Digital mammography. Left breast, medio-lateral oblique projection. 50 y/o patient.
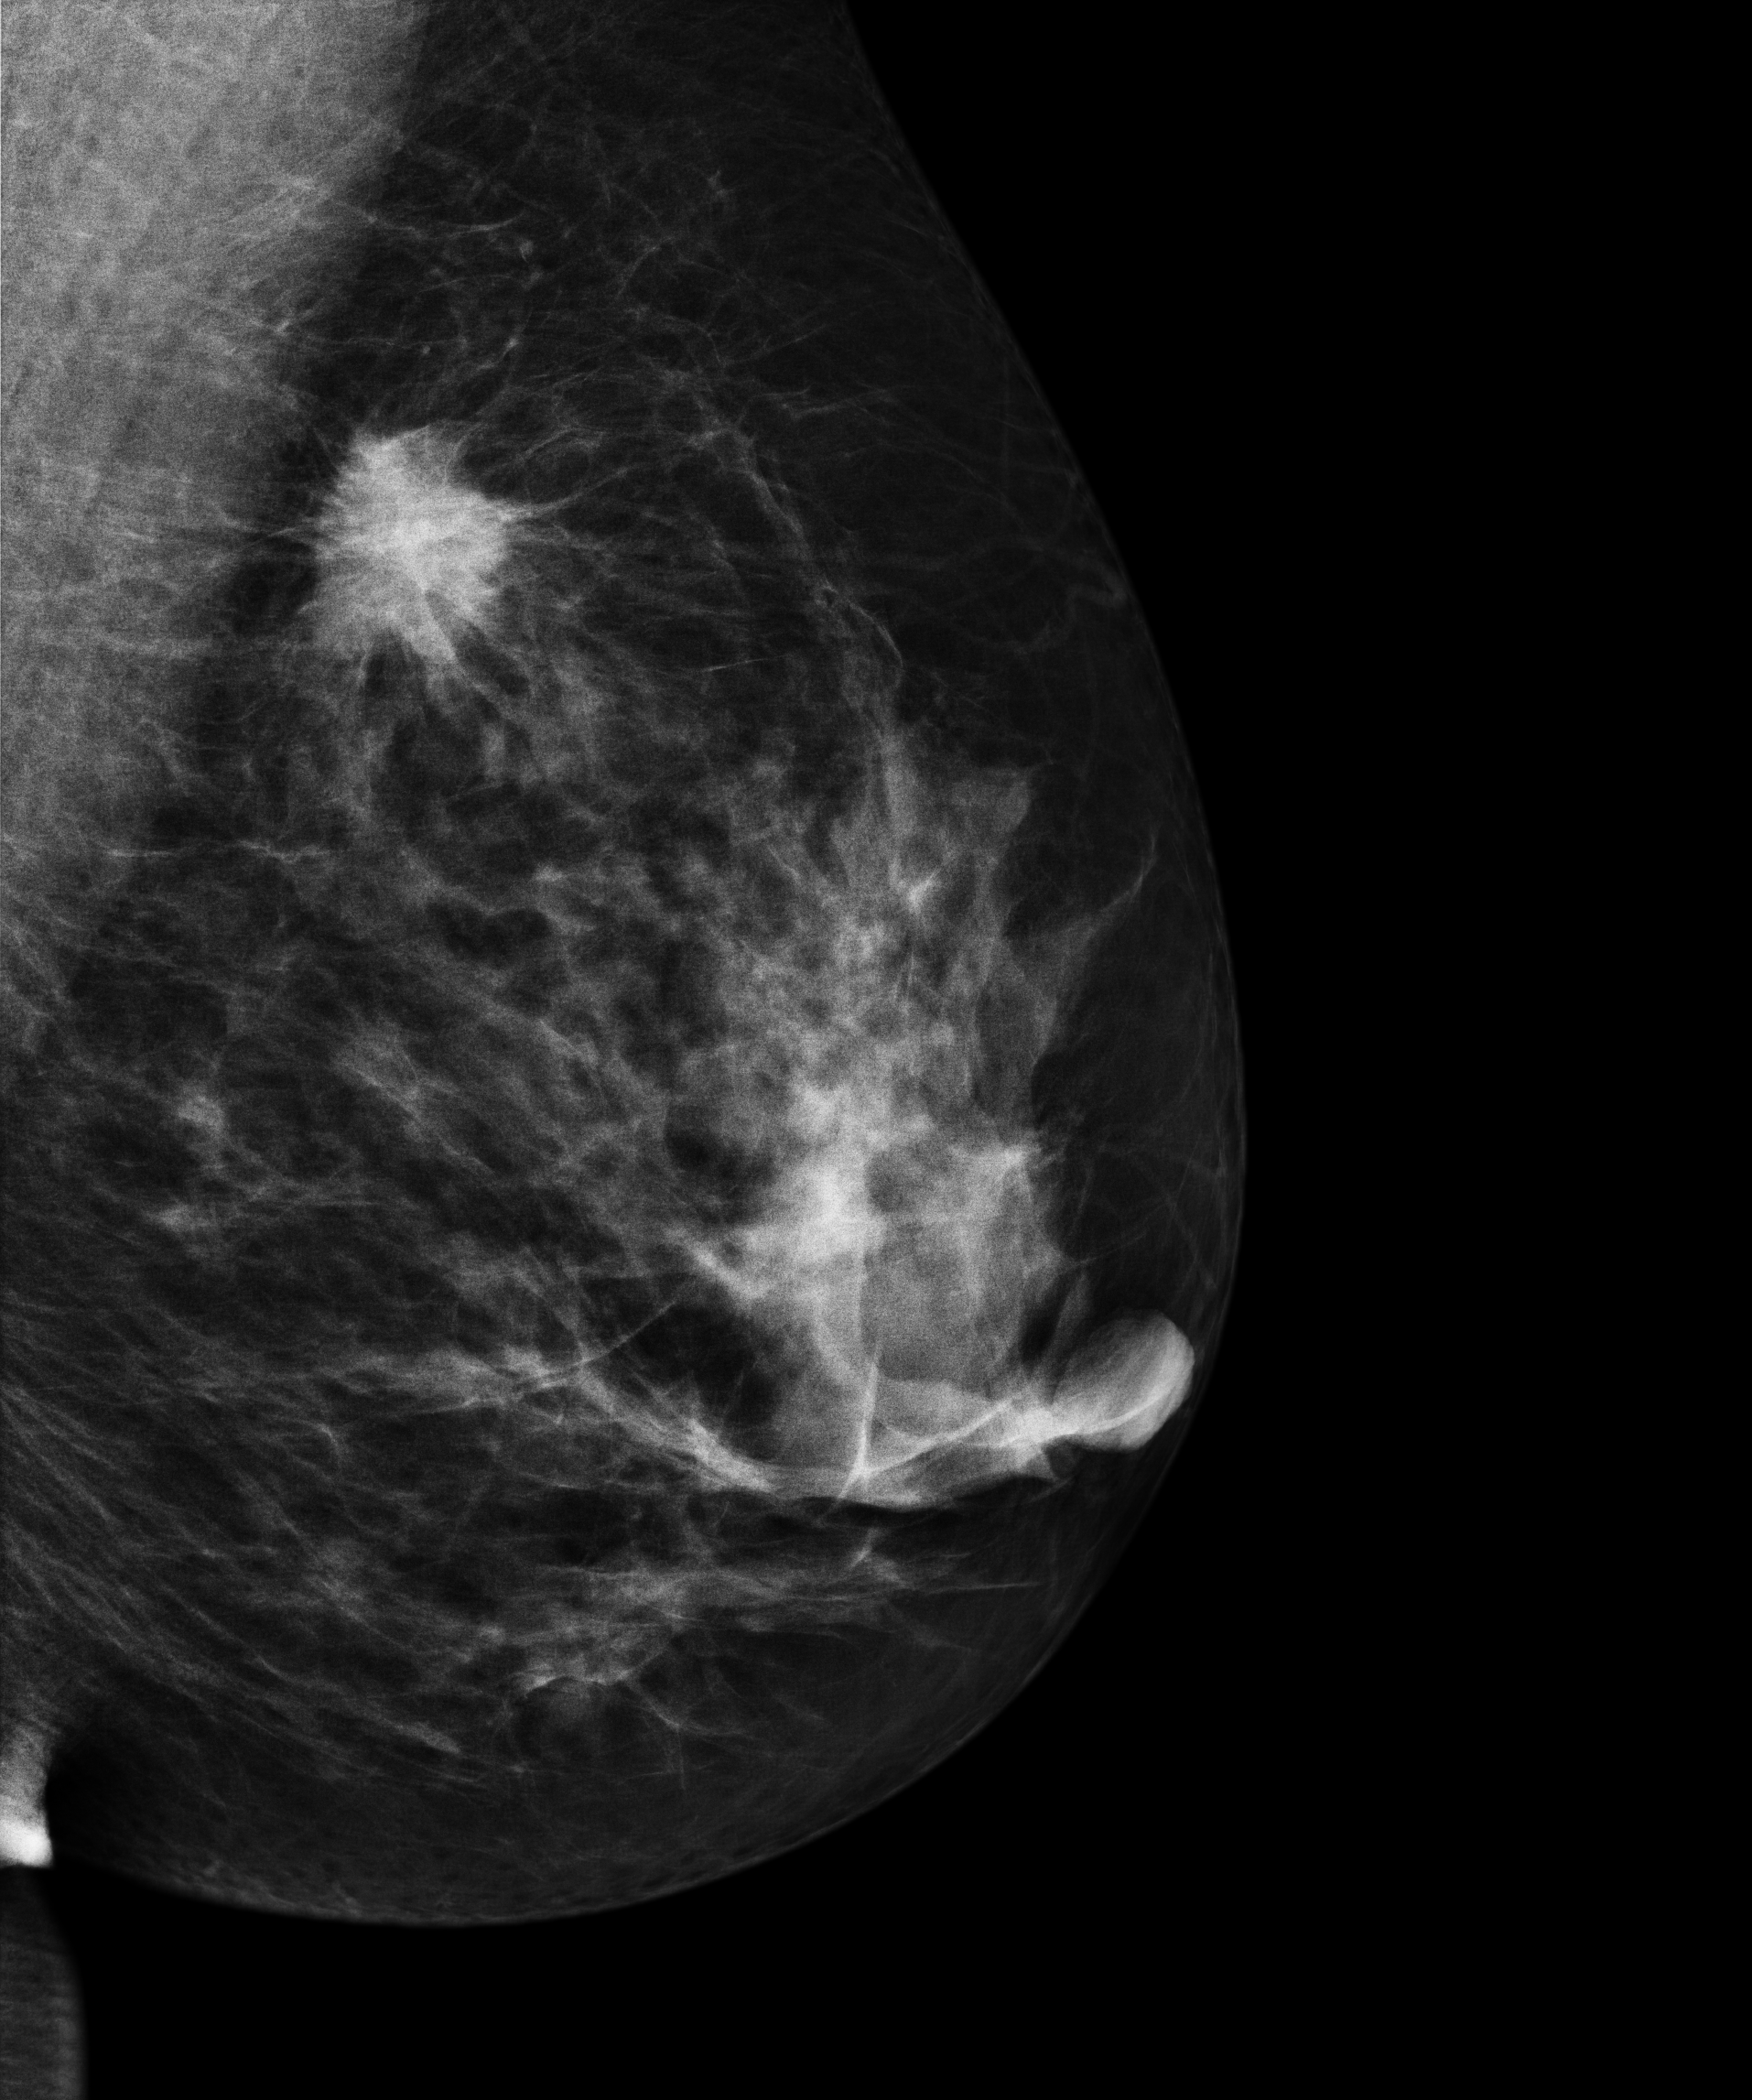
This breast has a mass, biopsy-proven malignant.